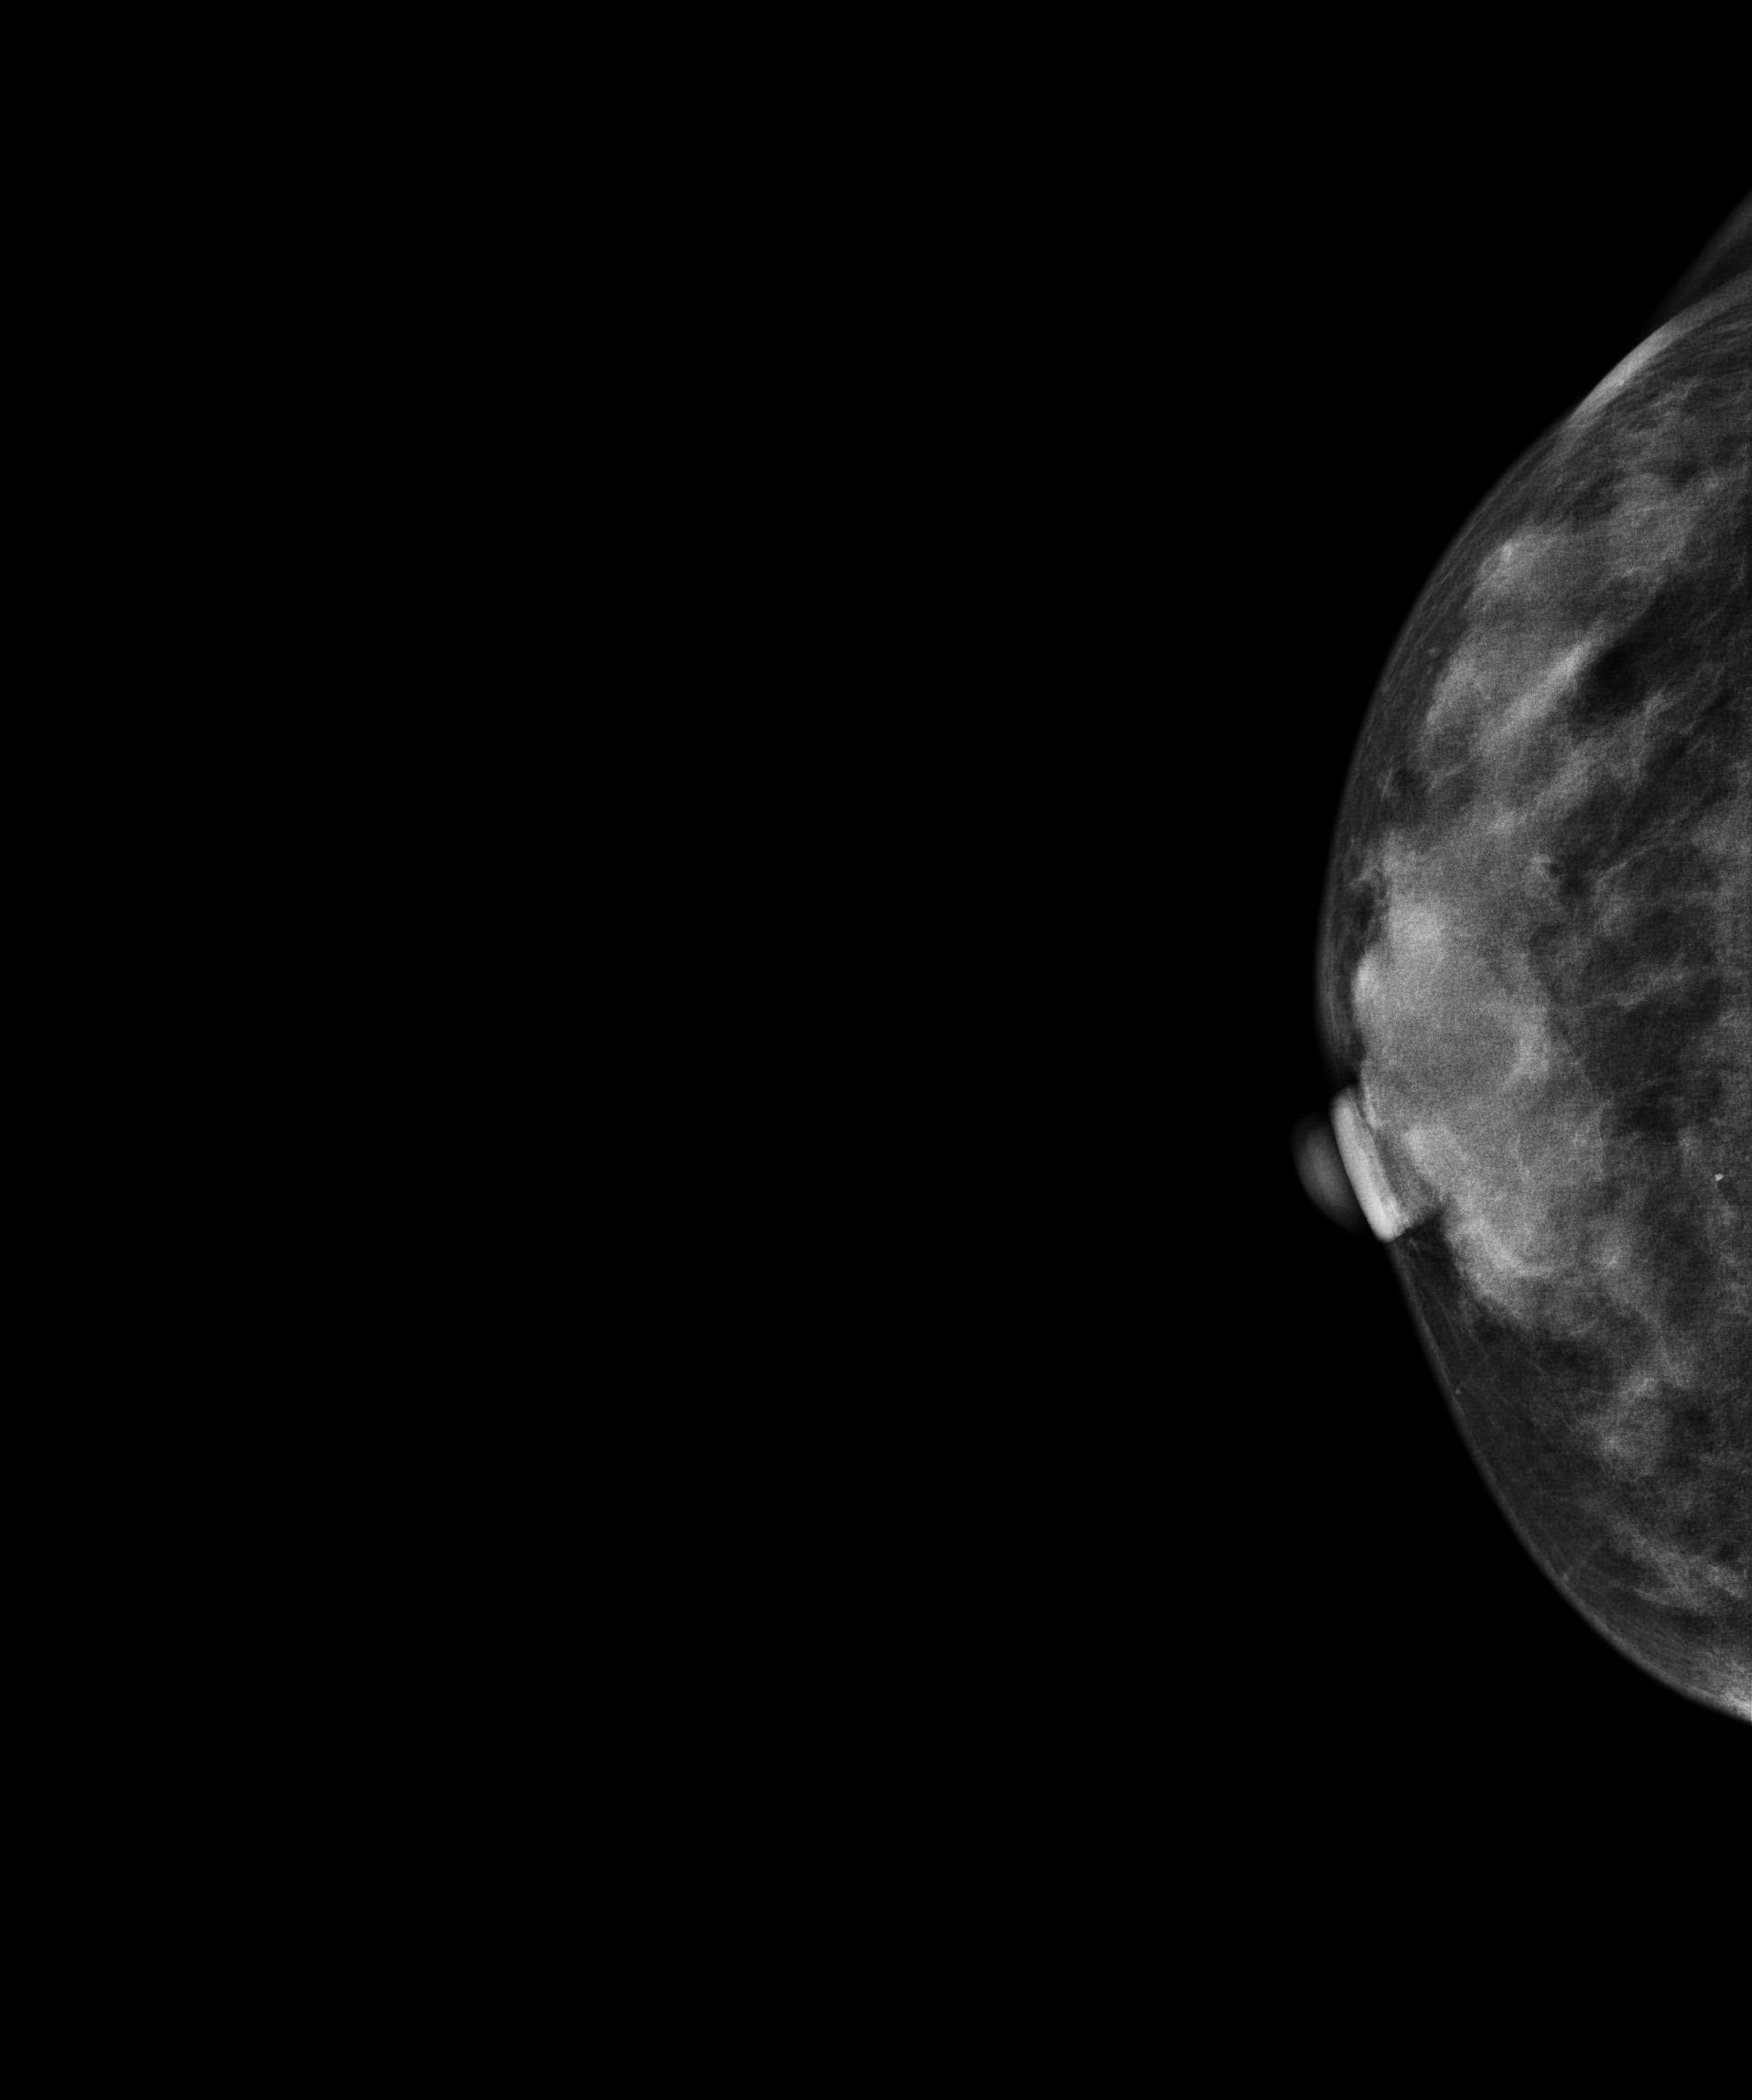
Digital mammography. Right breast, cranio-caudal projection. Patient age 44.
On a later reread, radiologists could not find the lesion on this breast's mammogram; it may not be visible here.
This breast has a mass, pathology-confirmed malignant.